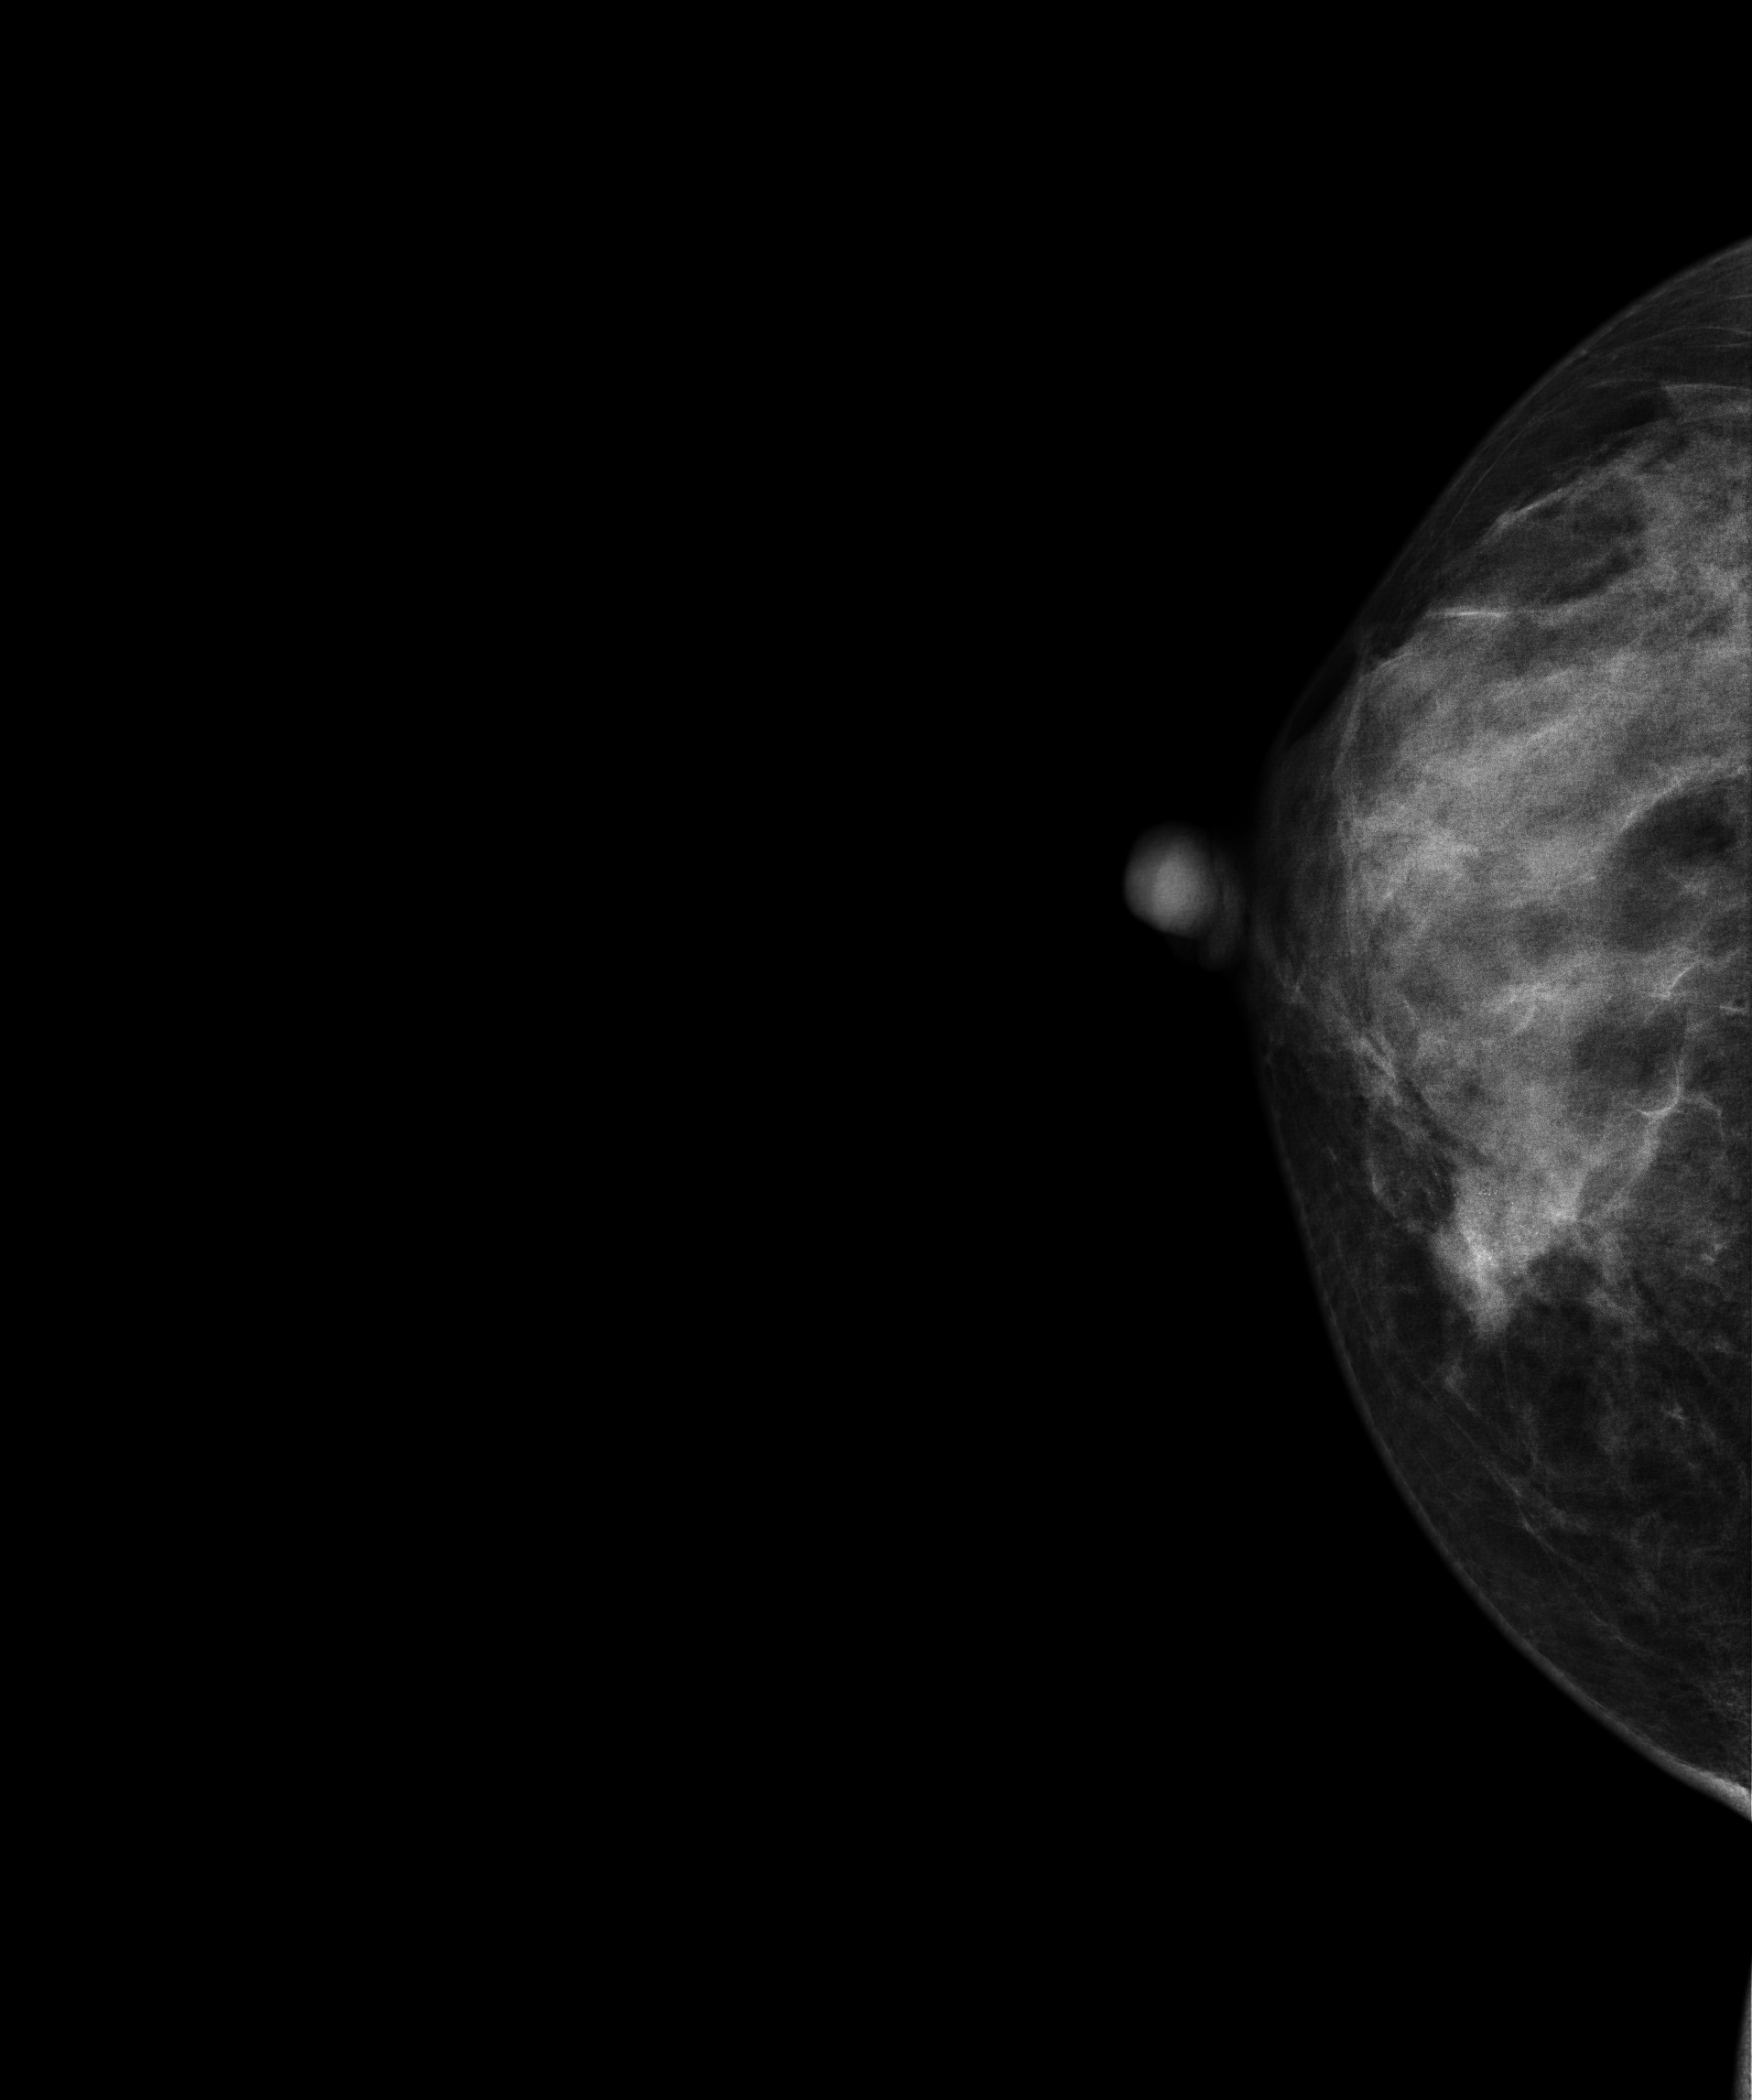
Mammogram, right breast, CC view. 48 y/o patient.
This breast has a mass and calcifications, pathology-confirmed malignant. Molecular subtype: luminal B.